Mammogram — right cranio-caudal. 42 y/o patient.
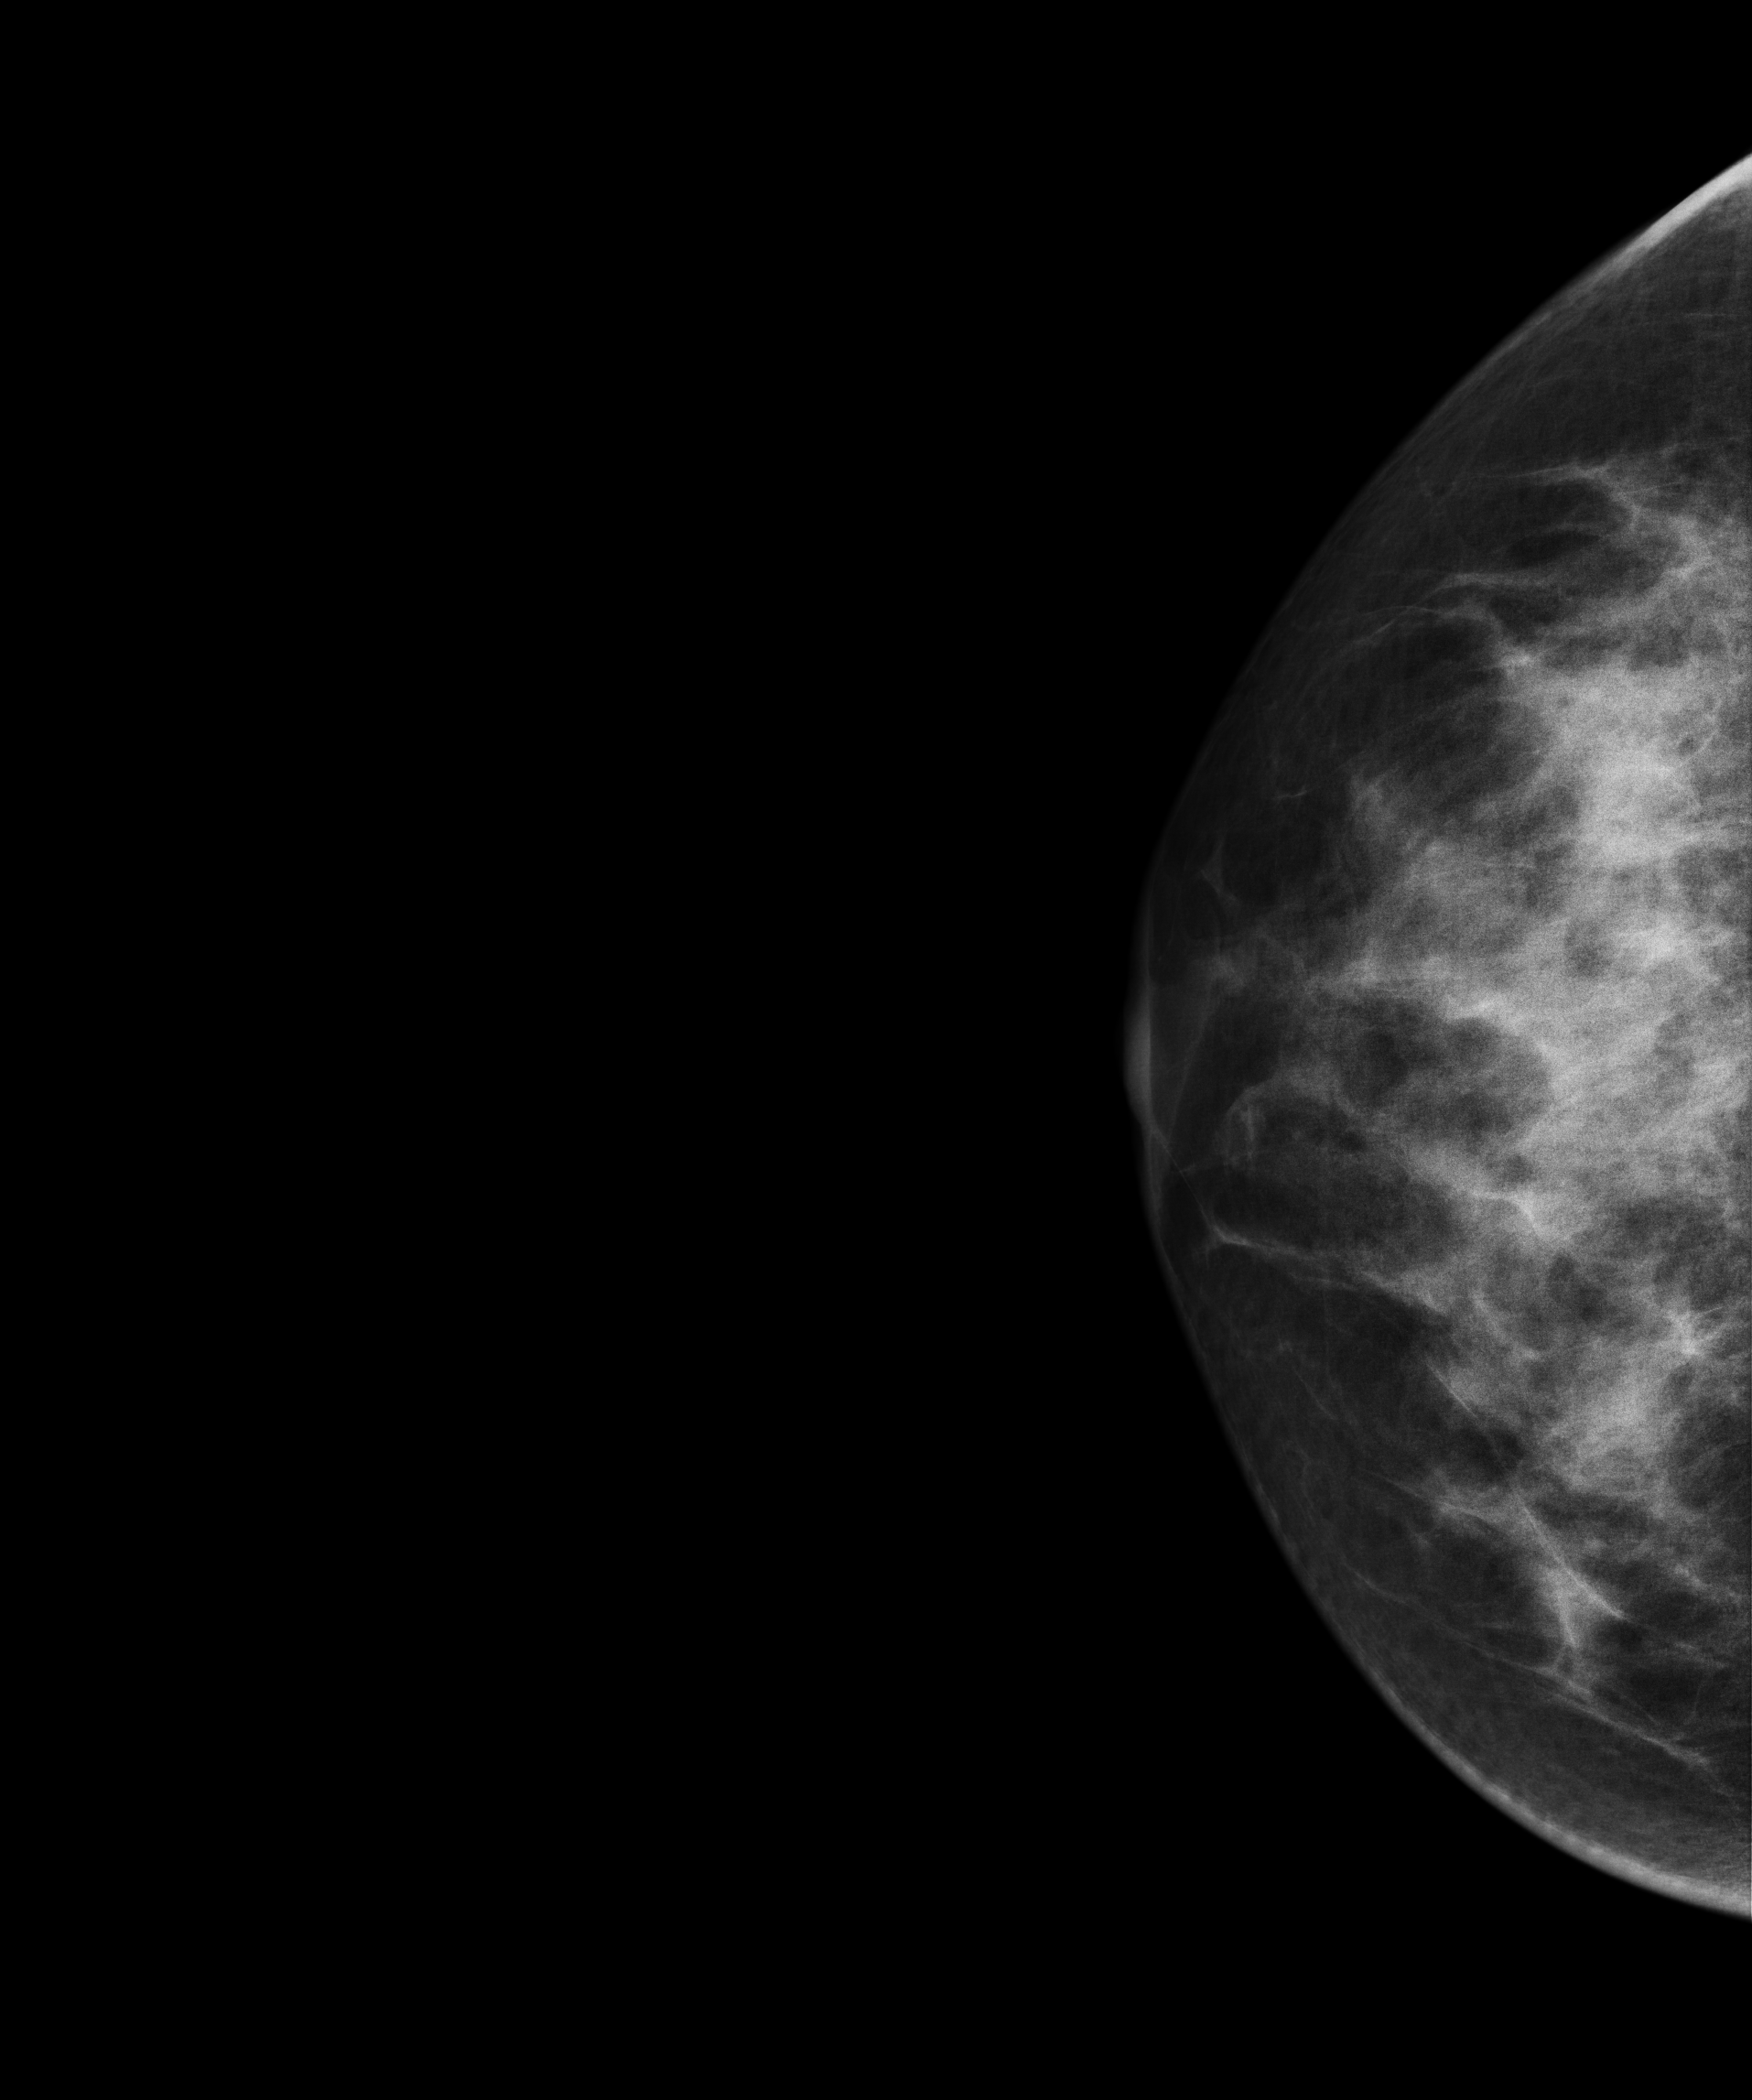
Contralateral breast — no documented abnormality on this side.